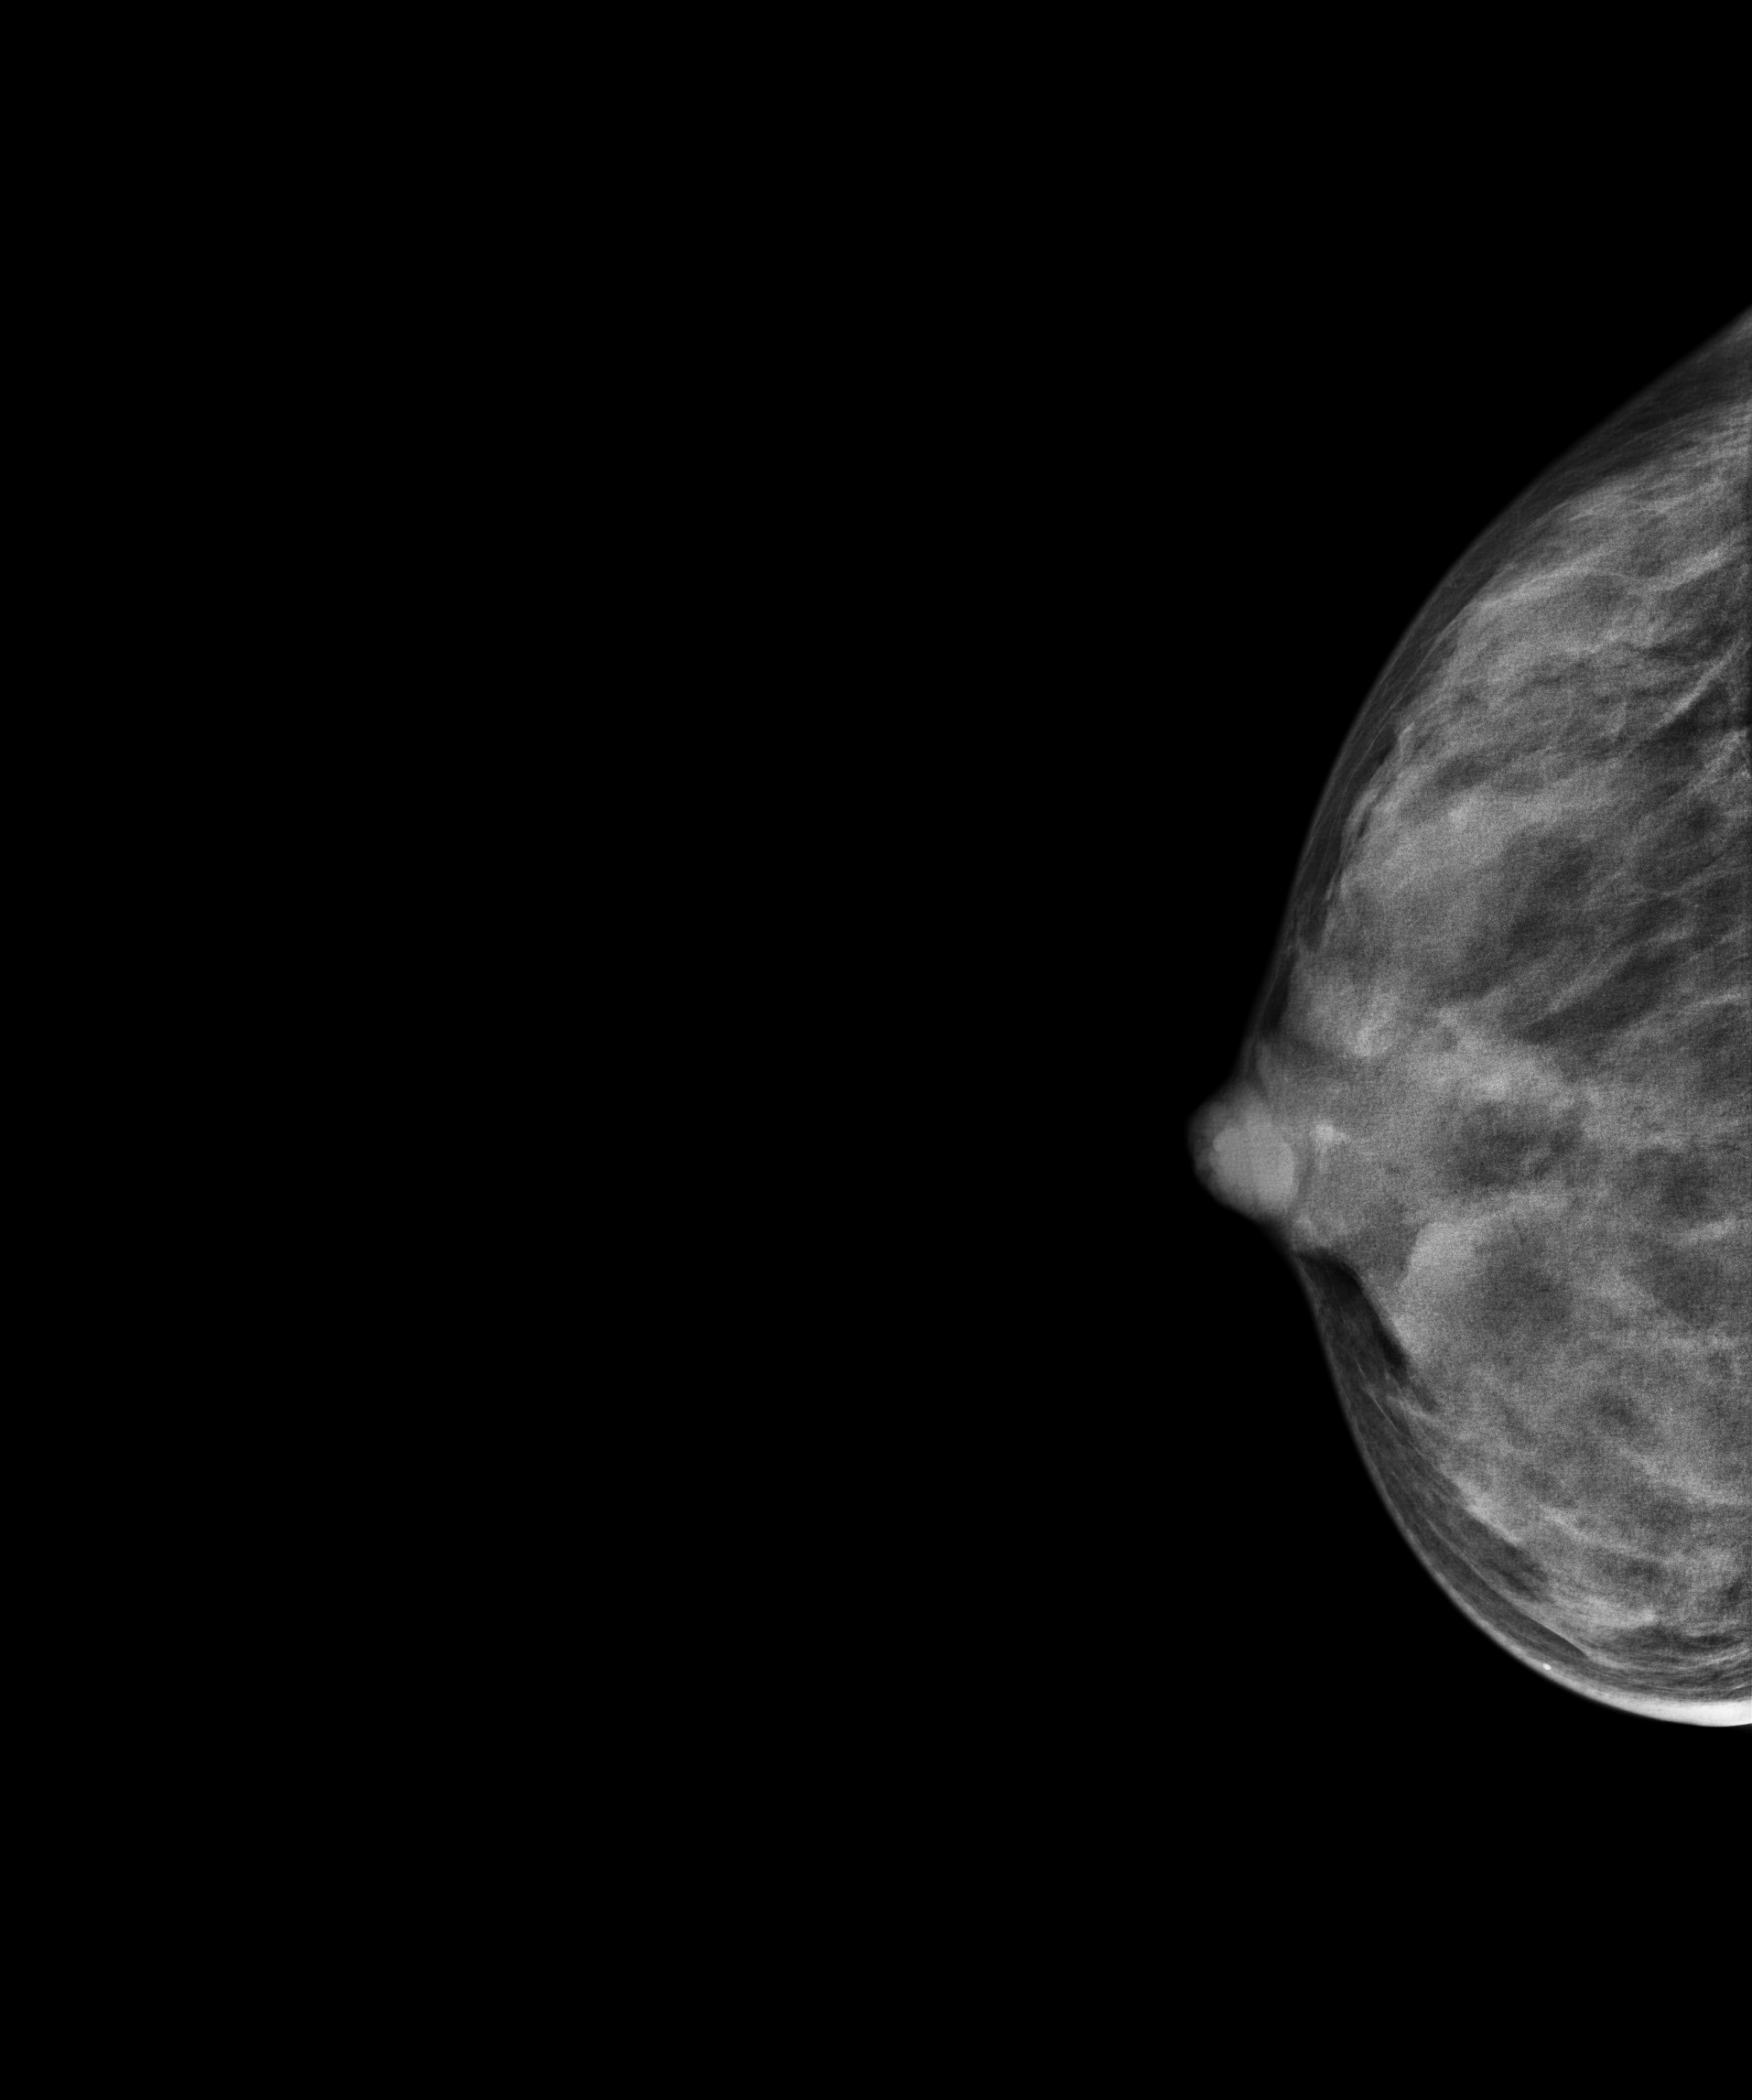
Right-breast mammogram, cranio-caudal. Patient age 23.
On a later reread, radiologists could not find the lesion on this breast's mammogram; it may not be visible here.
This breast has a mass, biopsy-confirmed benign.